Mammogram, left breast, medio-lateral oblique view. 40-year-old patient.
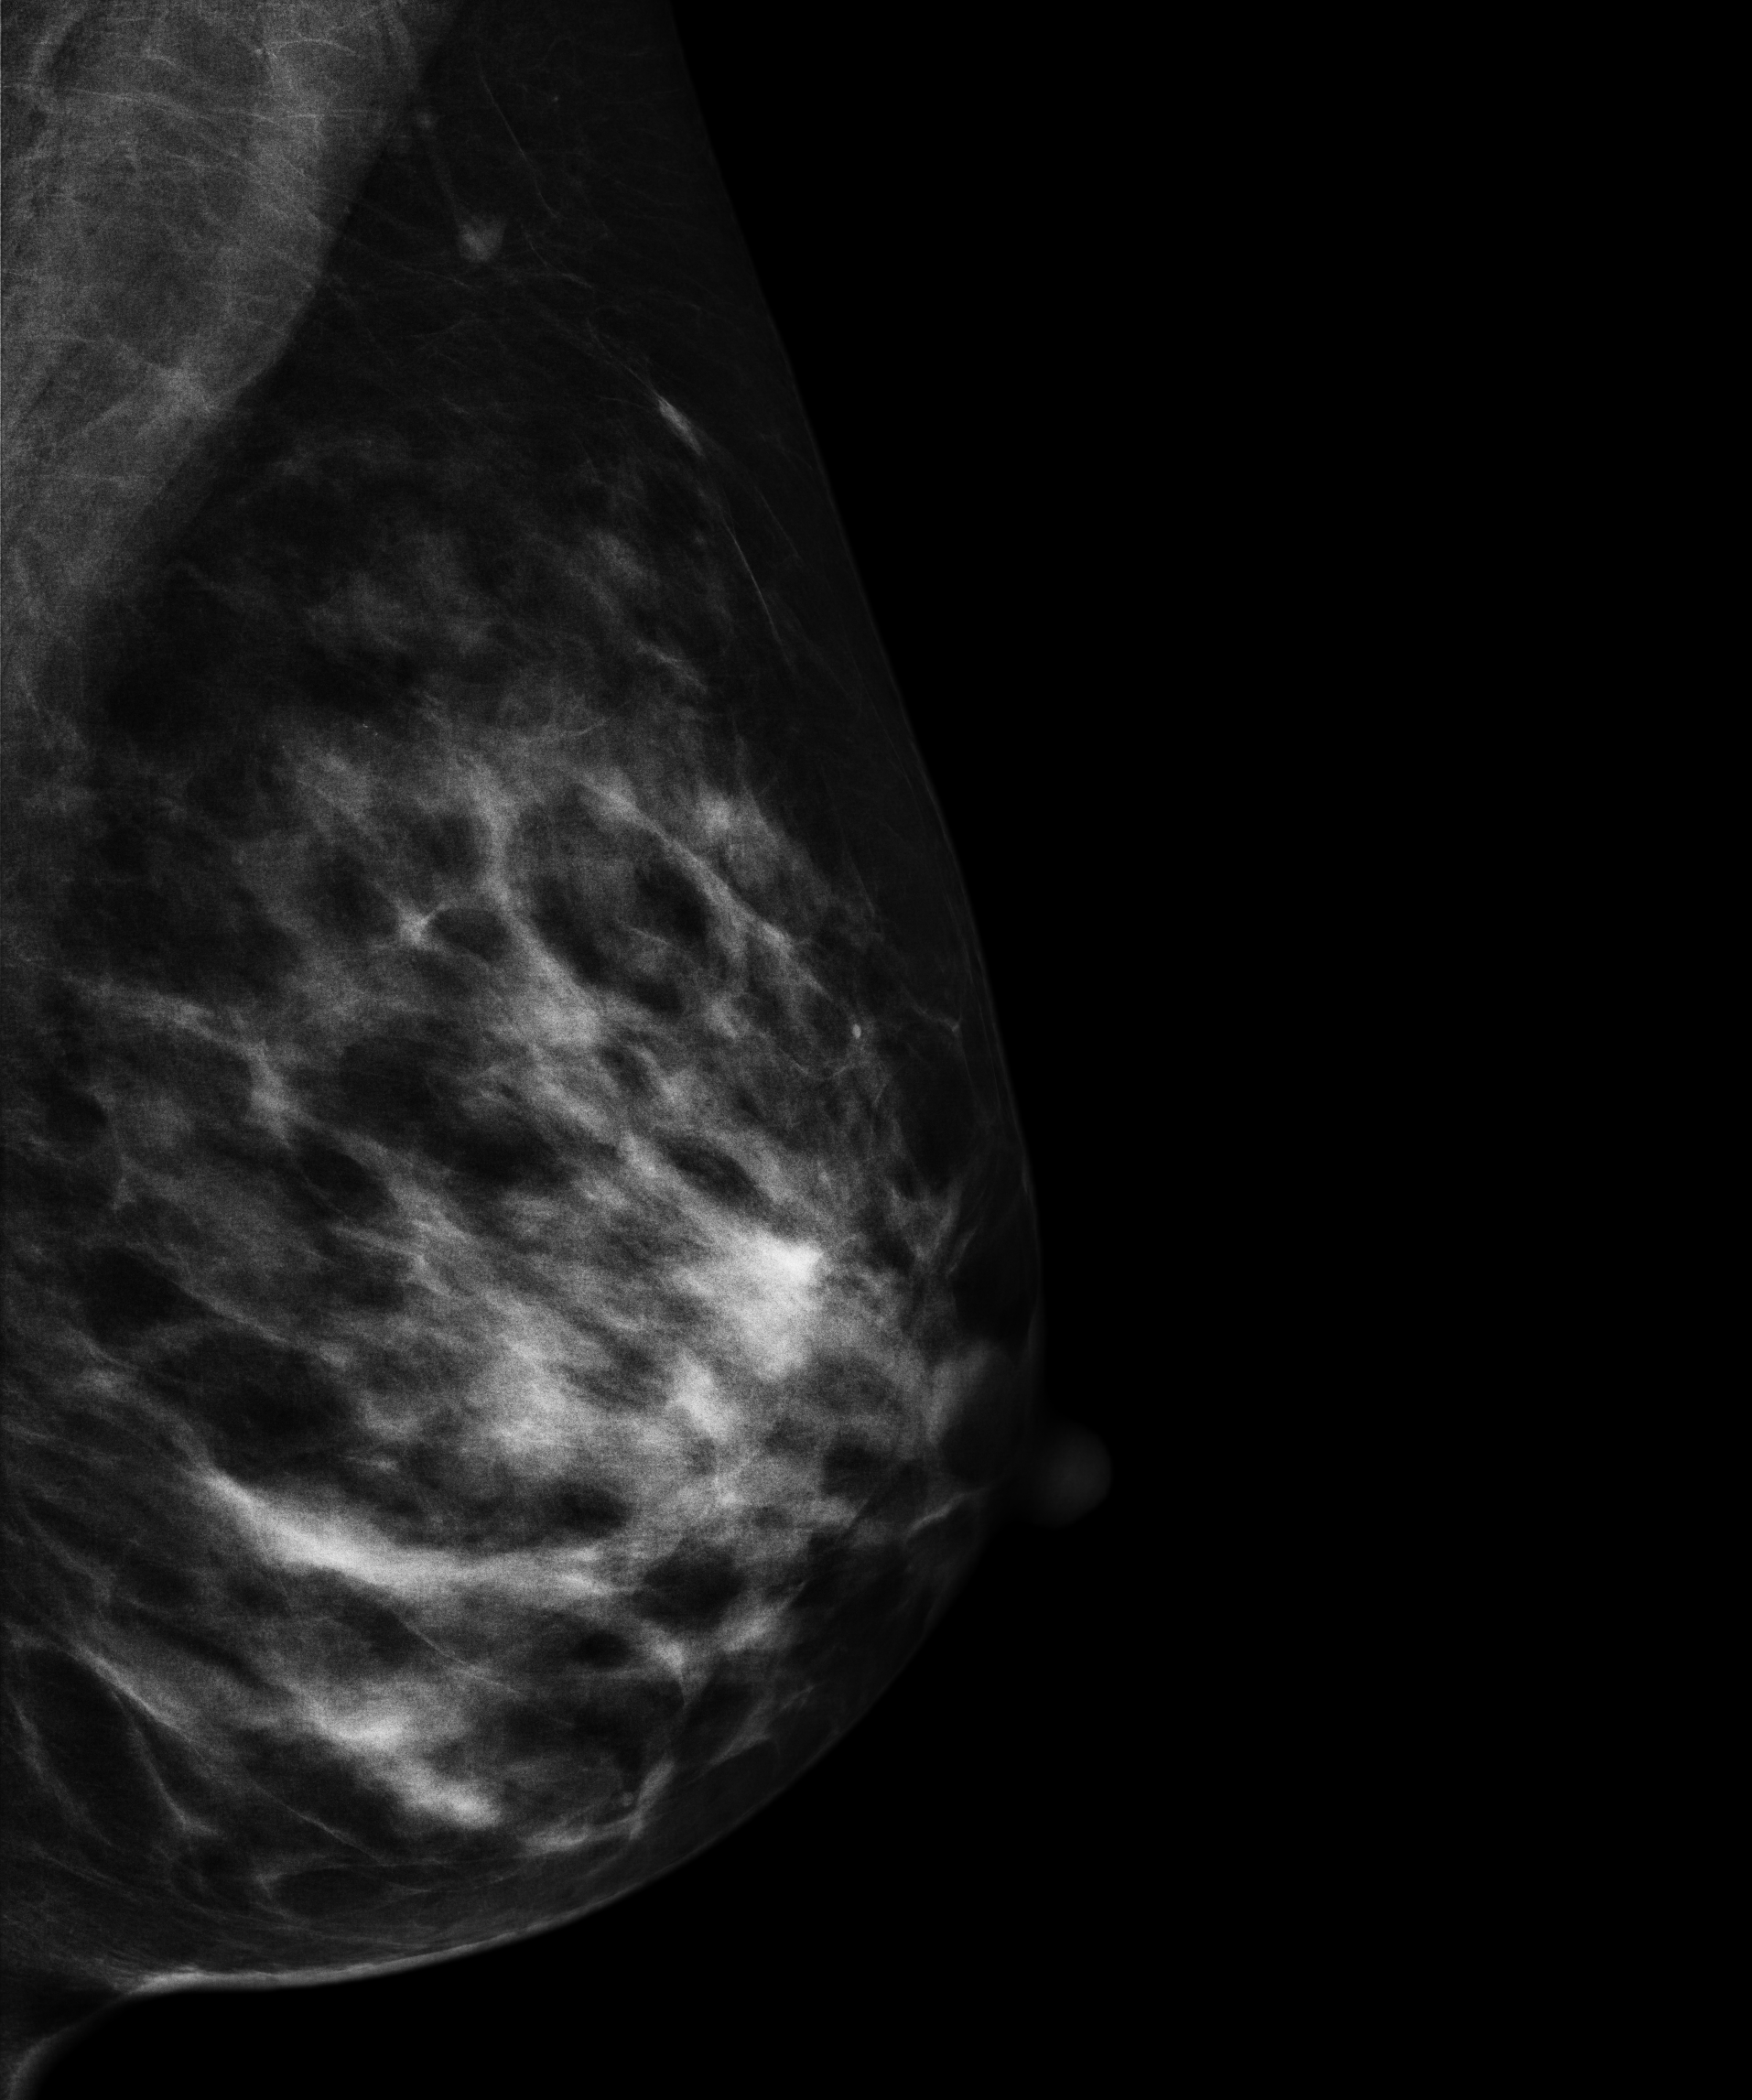
This breast has a mass, biopsy-confirmed malignant. Molecular subtype: luminal B.